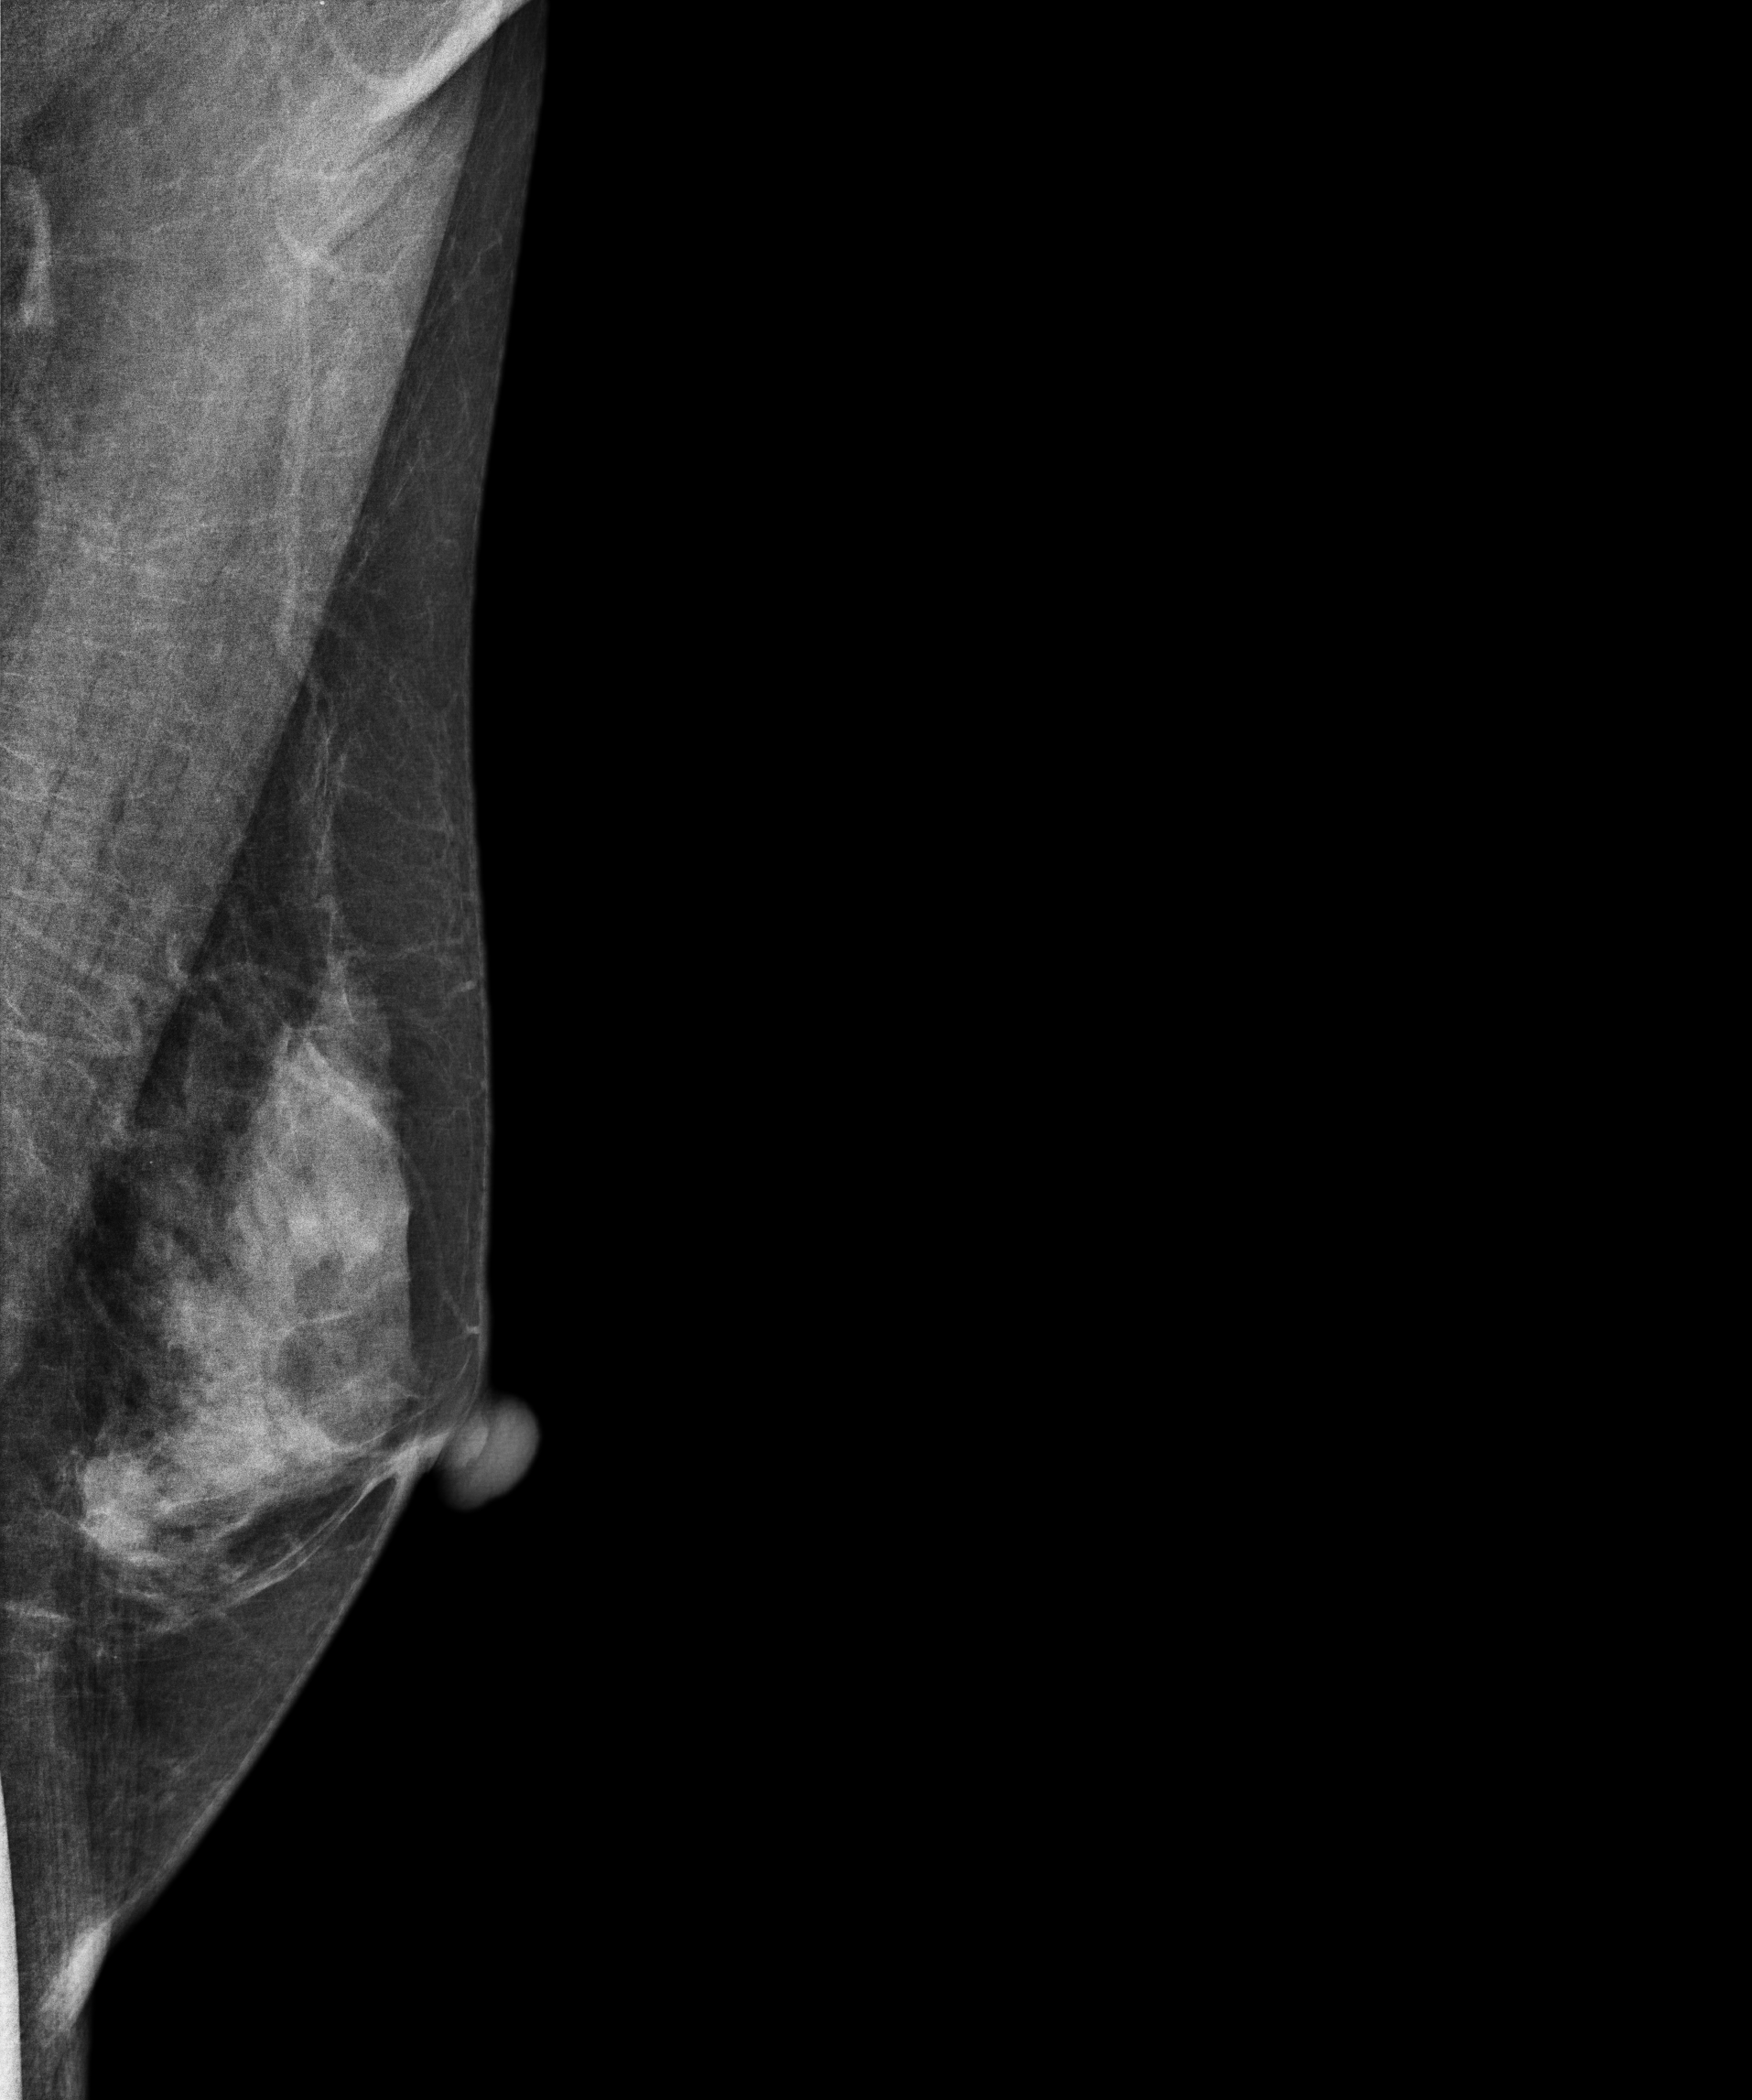
Mammogram, left breast, MLO view. 54-year-old patient.
This breast has a mass and calcifications, biopsy-confirmed malignant. Molecular subtype: luminal A.